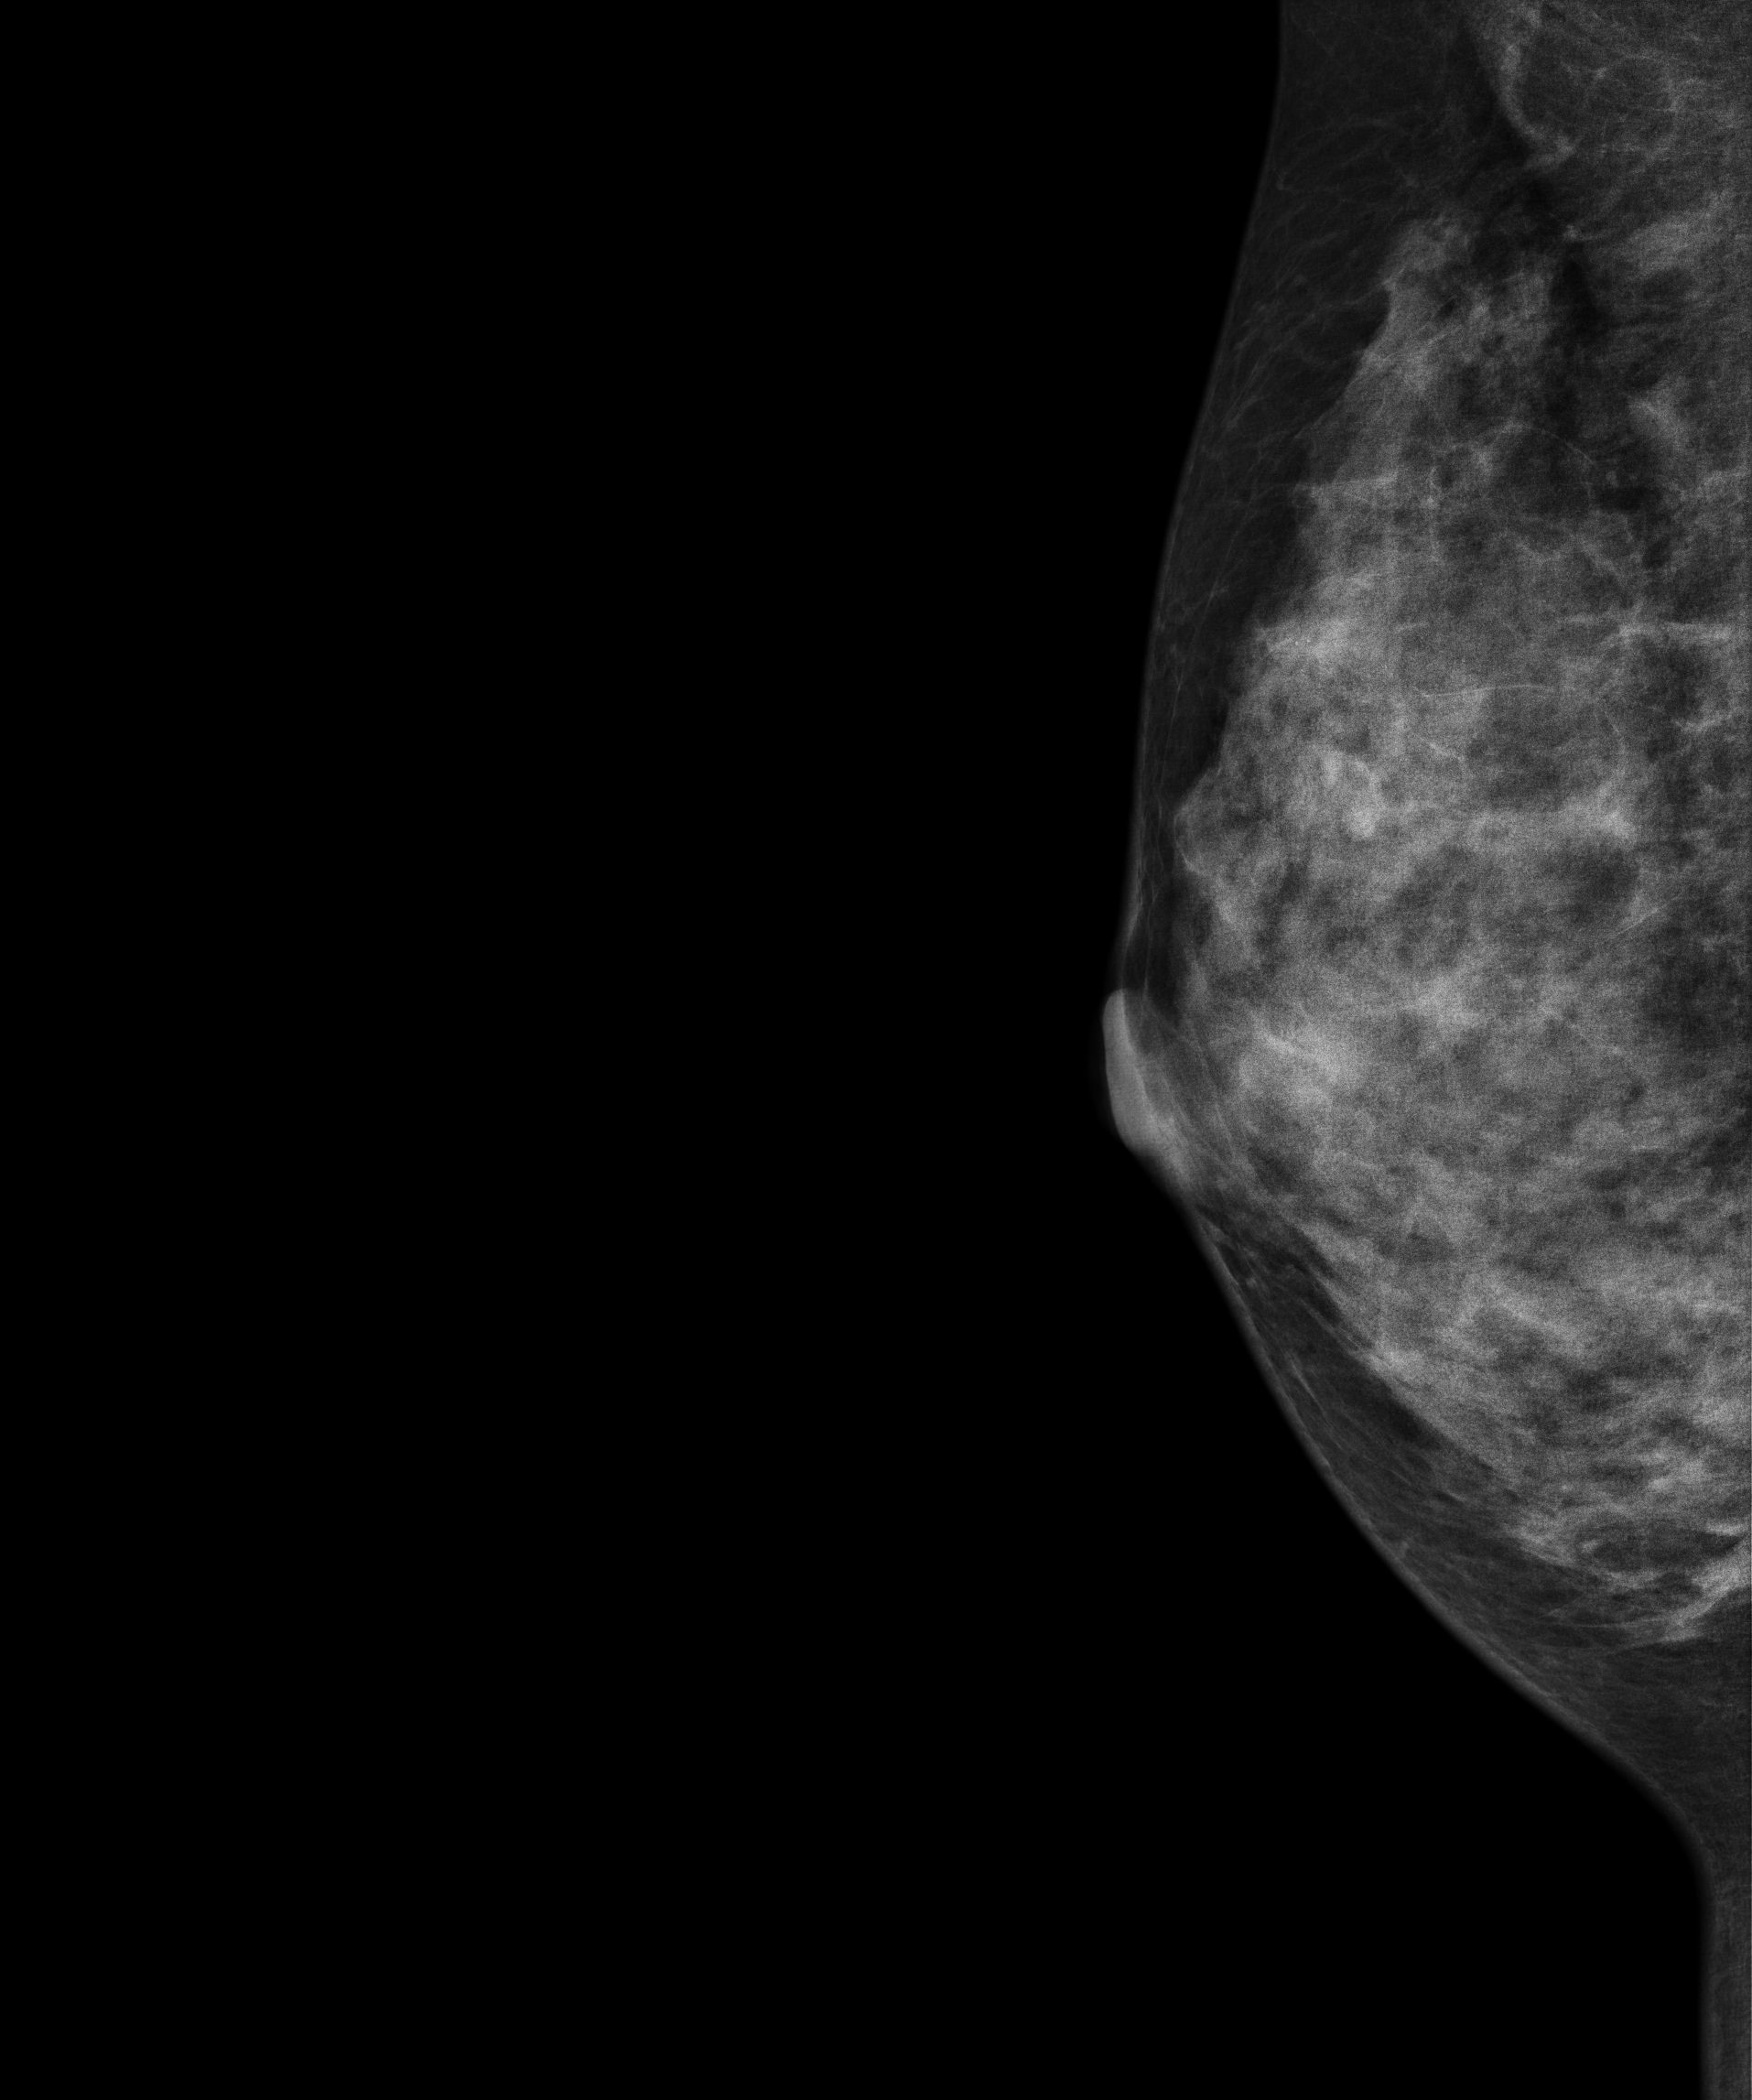
Digital mammography. Right breast, medio-lateral oblique projection. Patient age 36.
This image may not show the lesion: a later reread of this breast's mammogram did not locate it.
This breast has a mass, biopsy-proven benign.